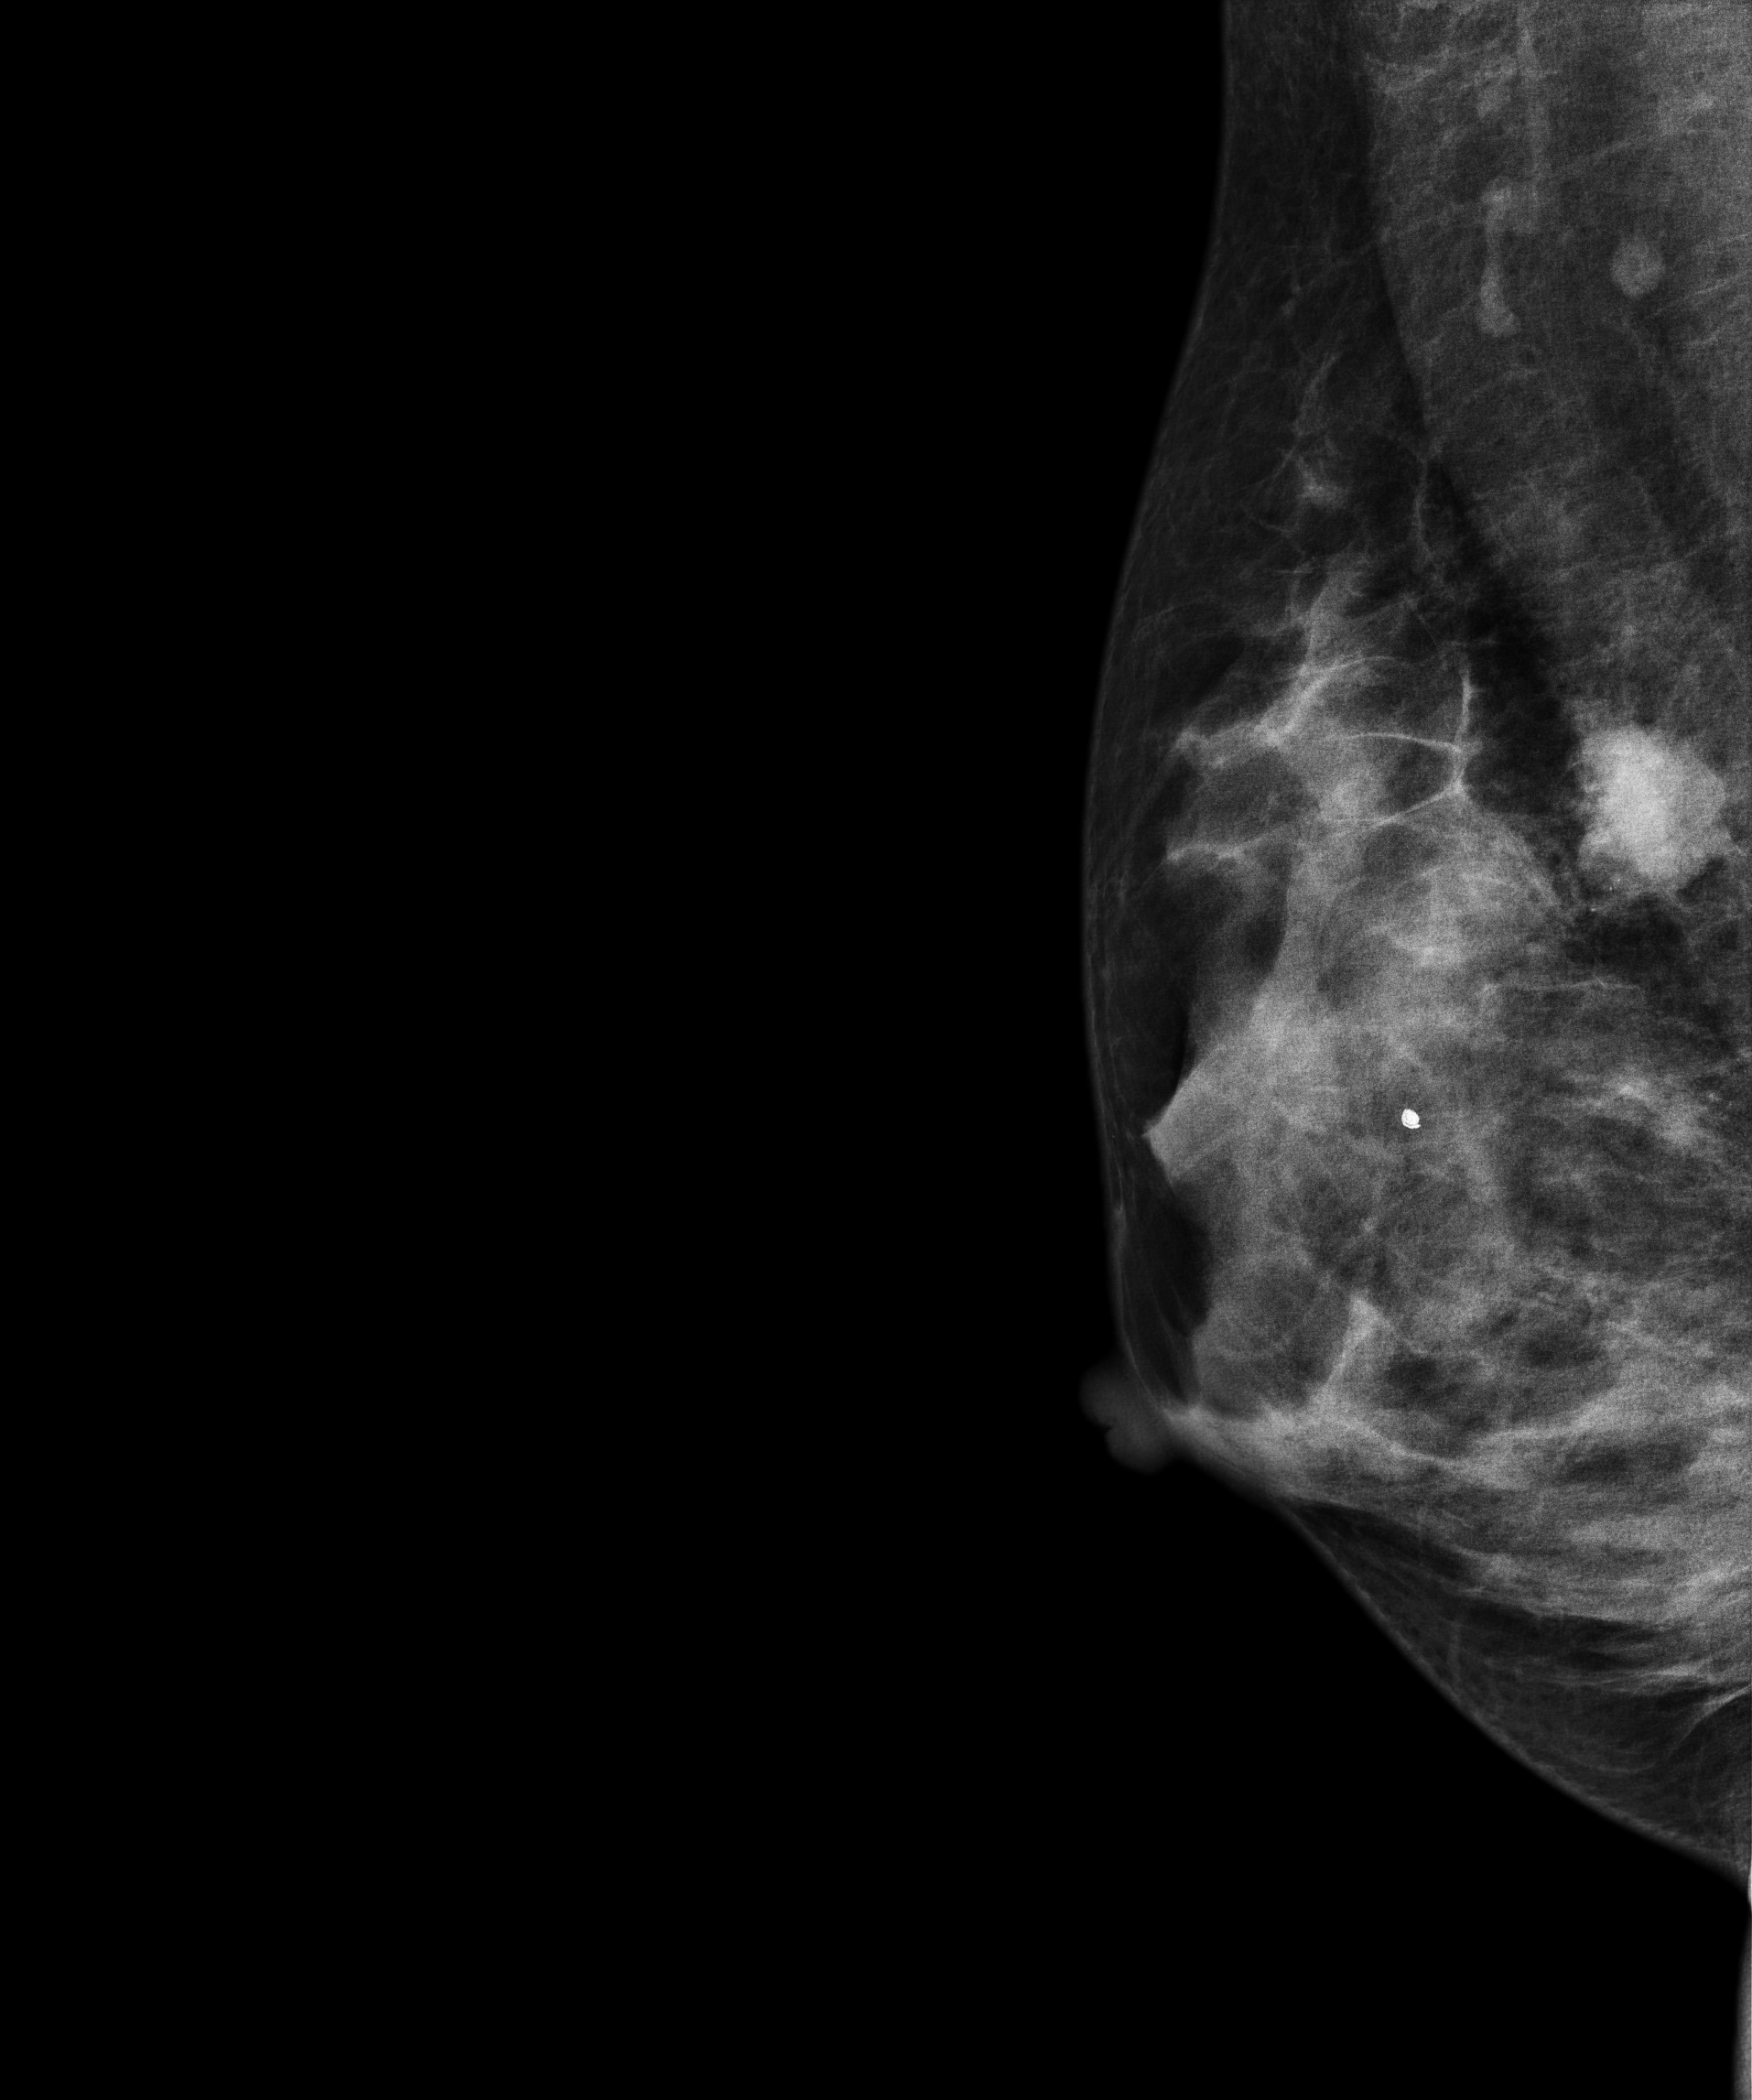
Mammogram — right medio-lateral oblique. Patient age 38.
This breast has a mass, biopsy-proven malignant. Molecular subtype: luminal B.